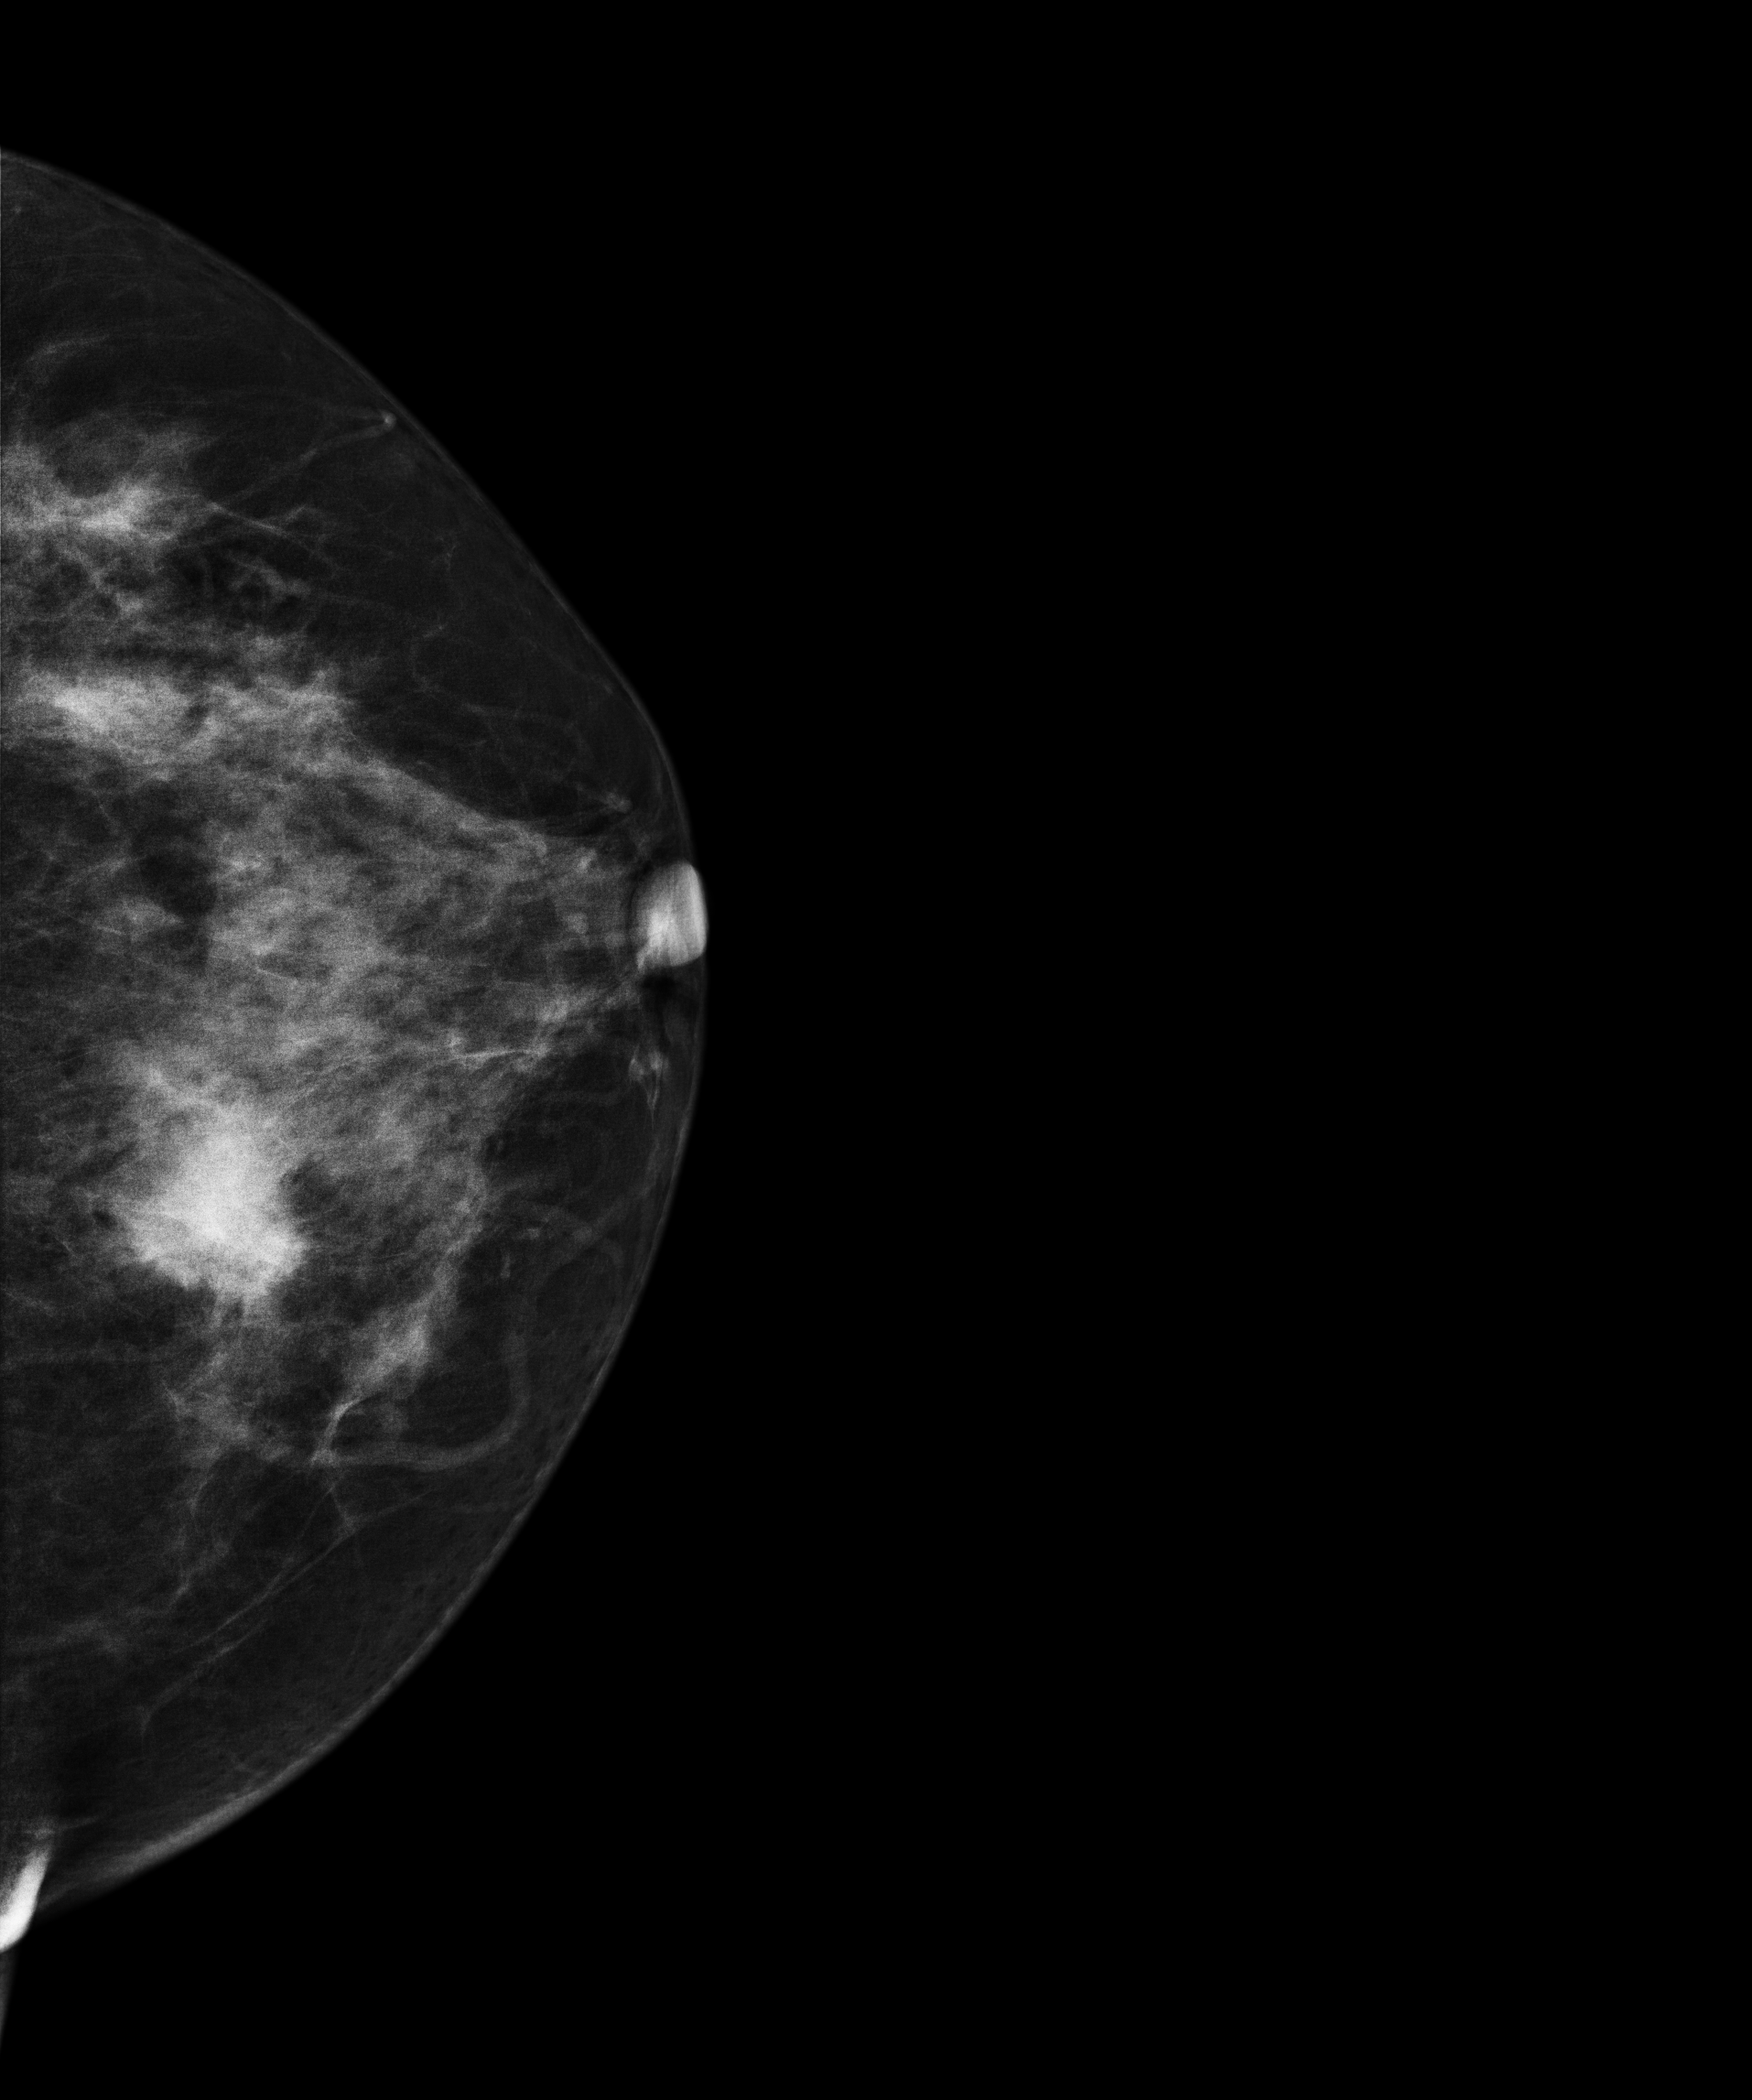
Left-breast mammogram, cranio-caudal. 65-year-old patient.
This breast has a mass, histologically confirmed malignant. Molecular subtype: luminal A.